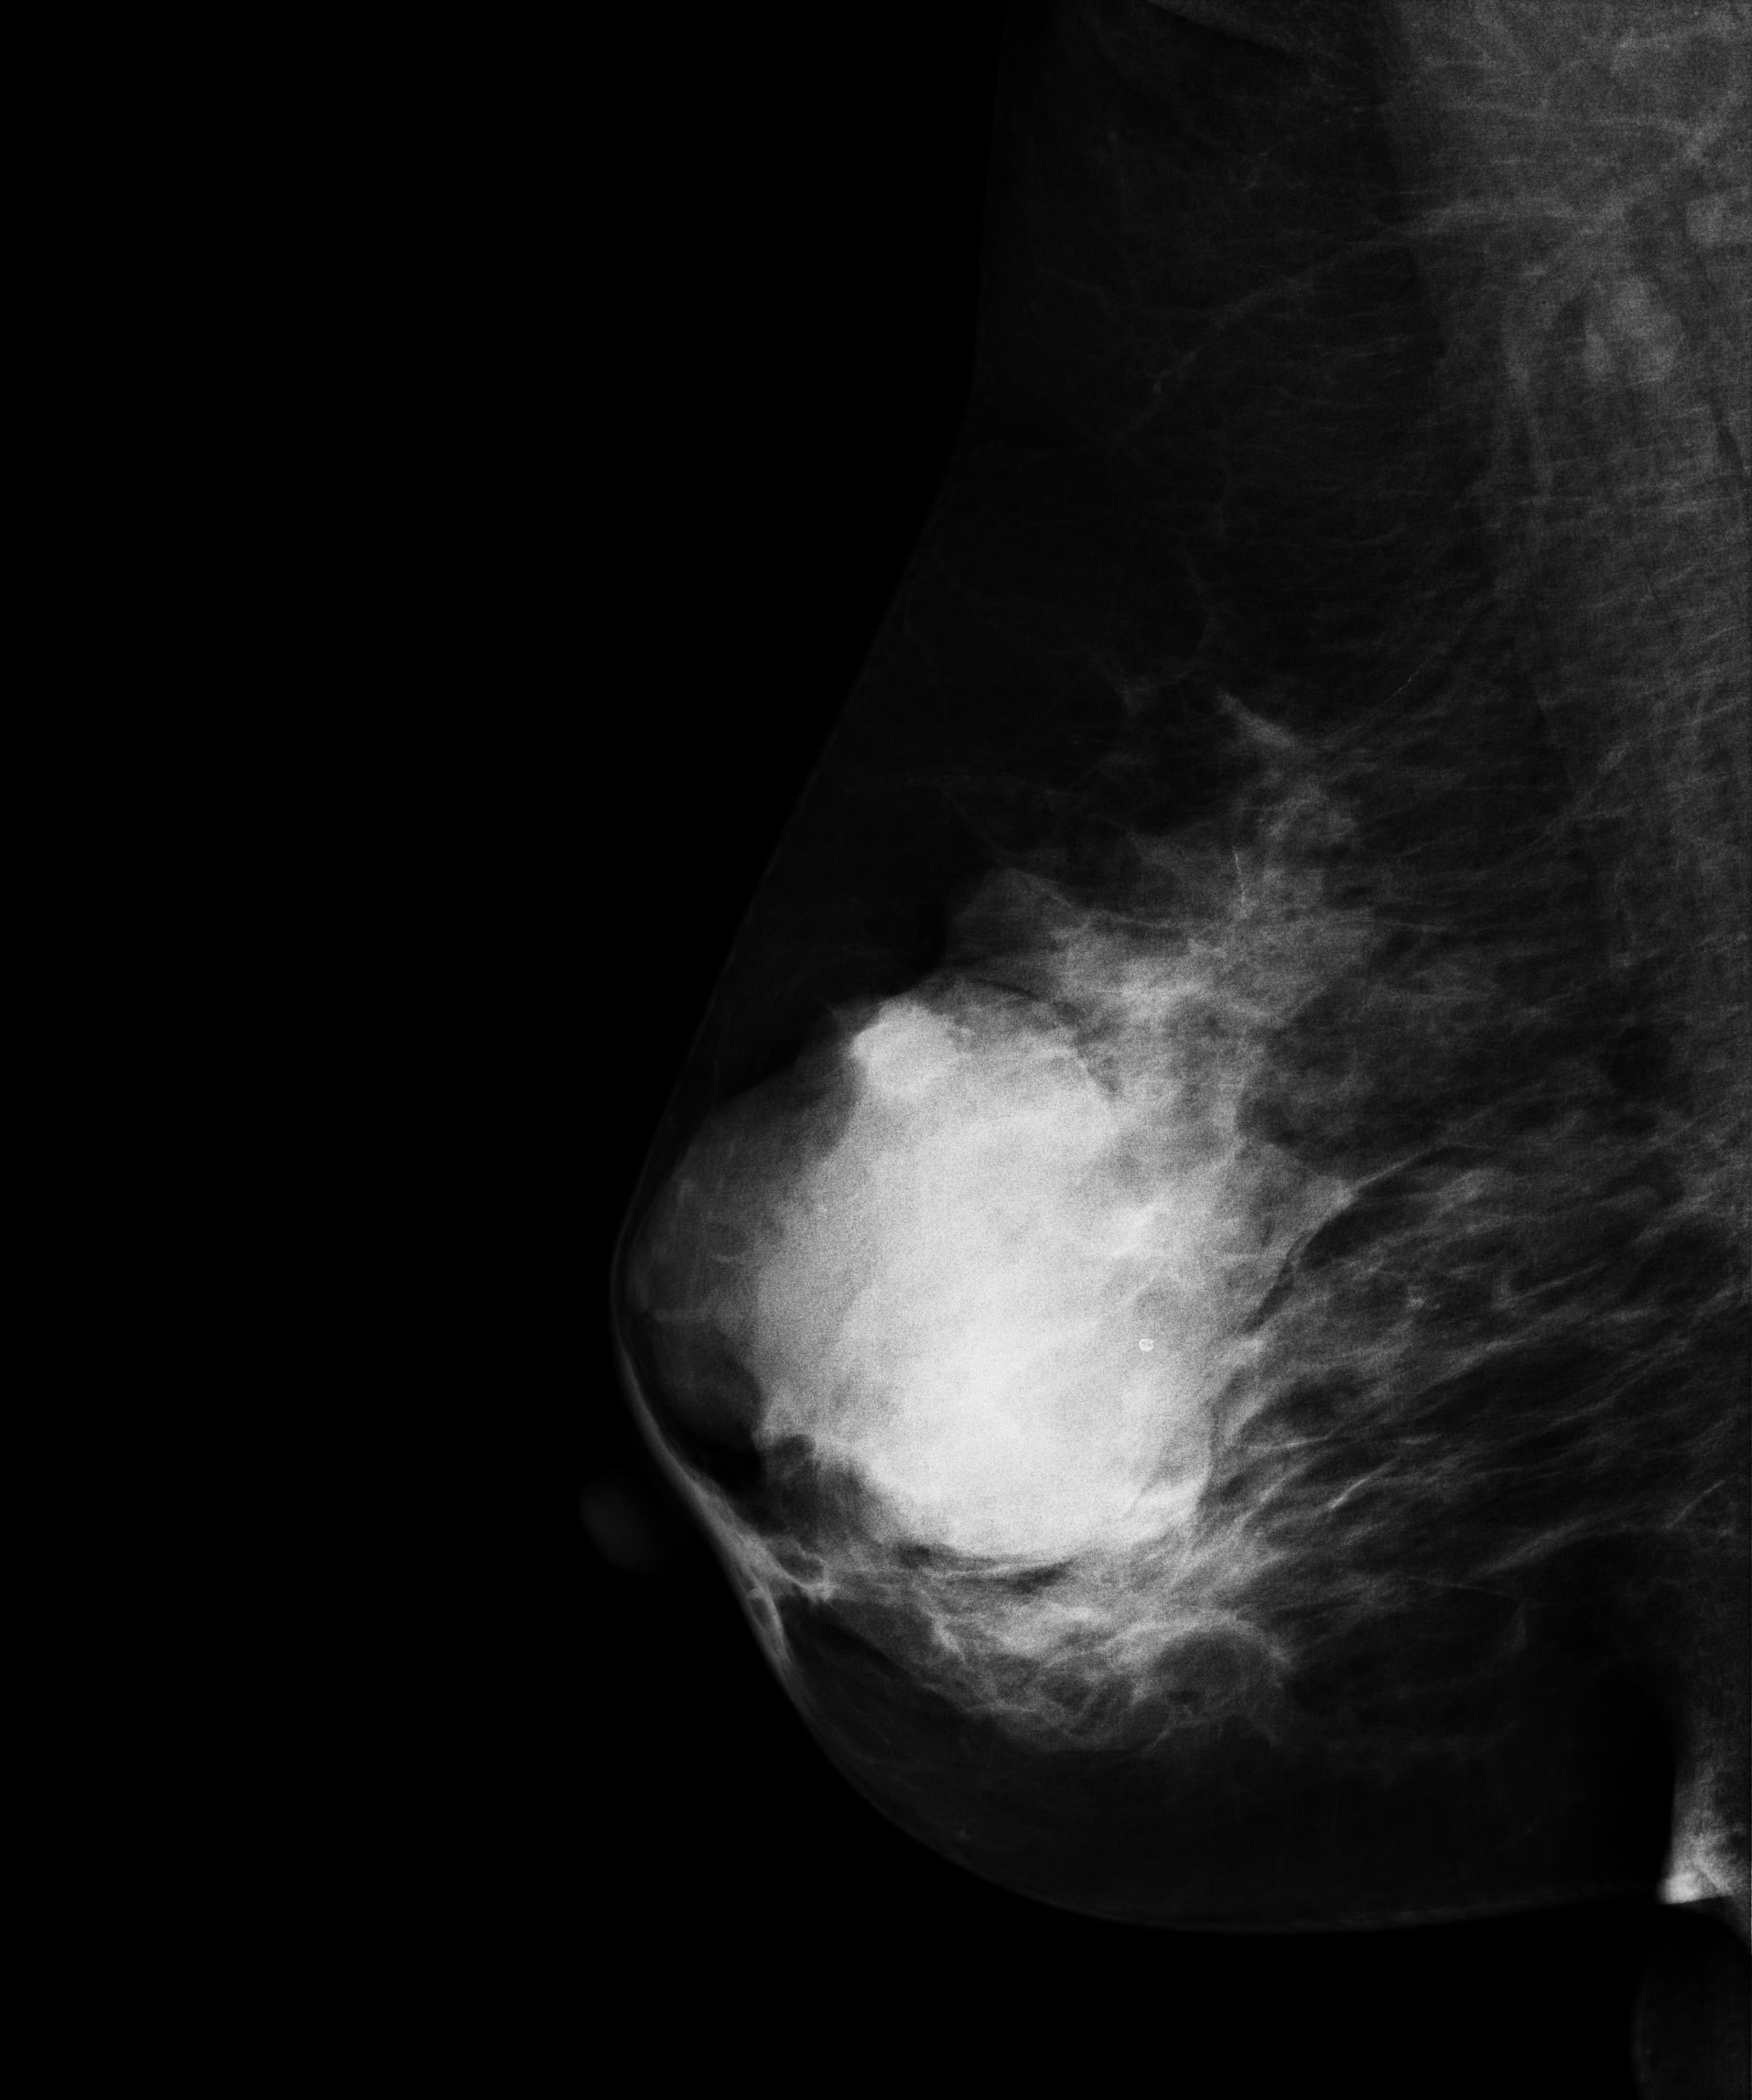
Digital mammography. Right breast, MLO projection. 56 y/o patient.
This breast has a mass, histologically confirmed malignant.